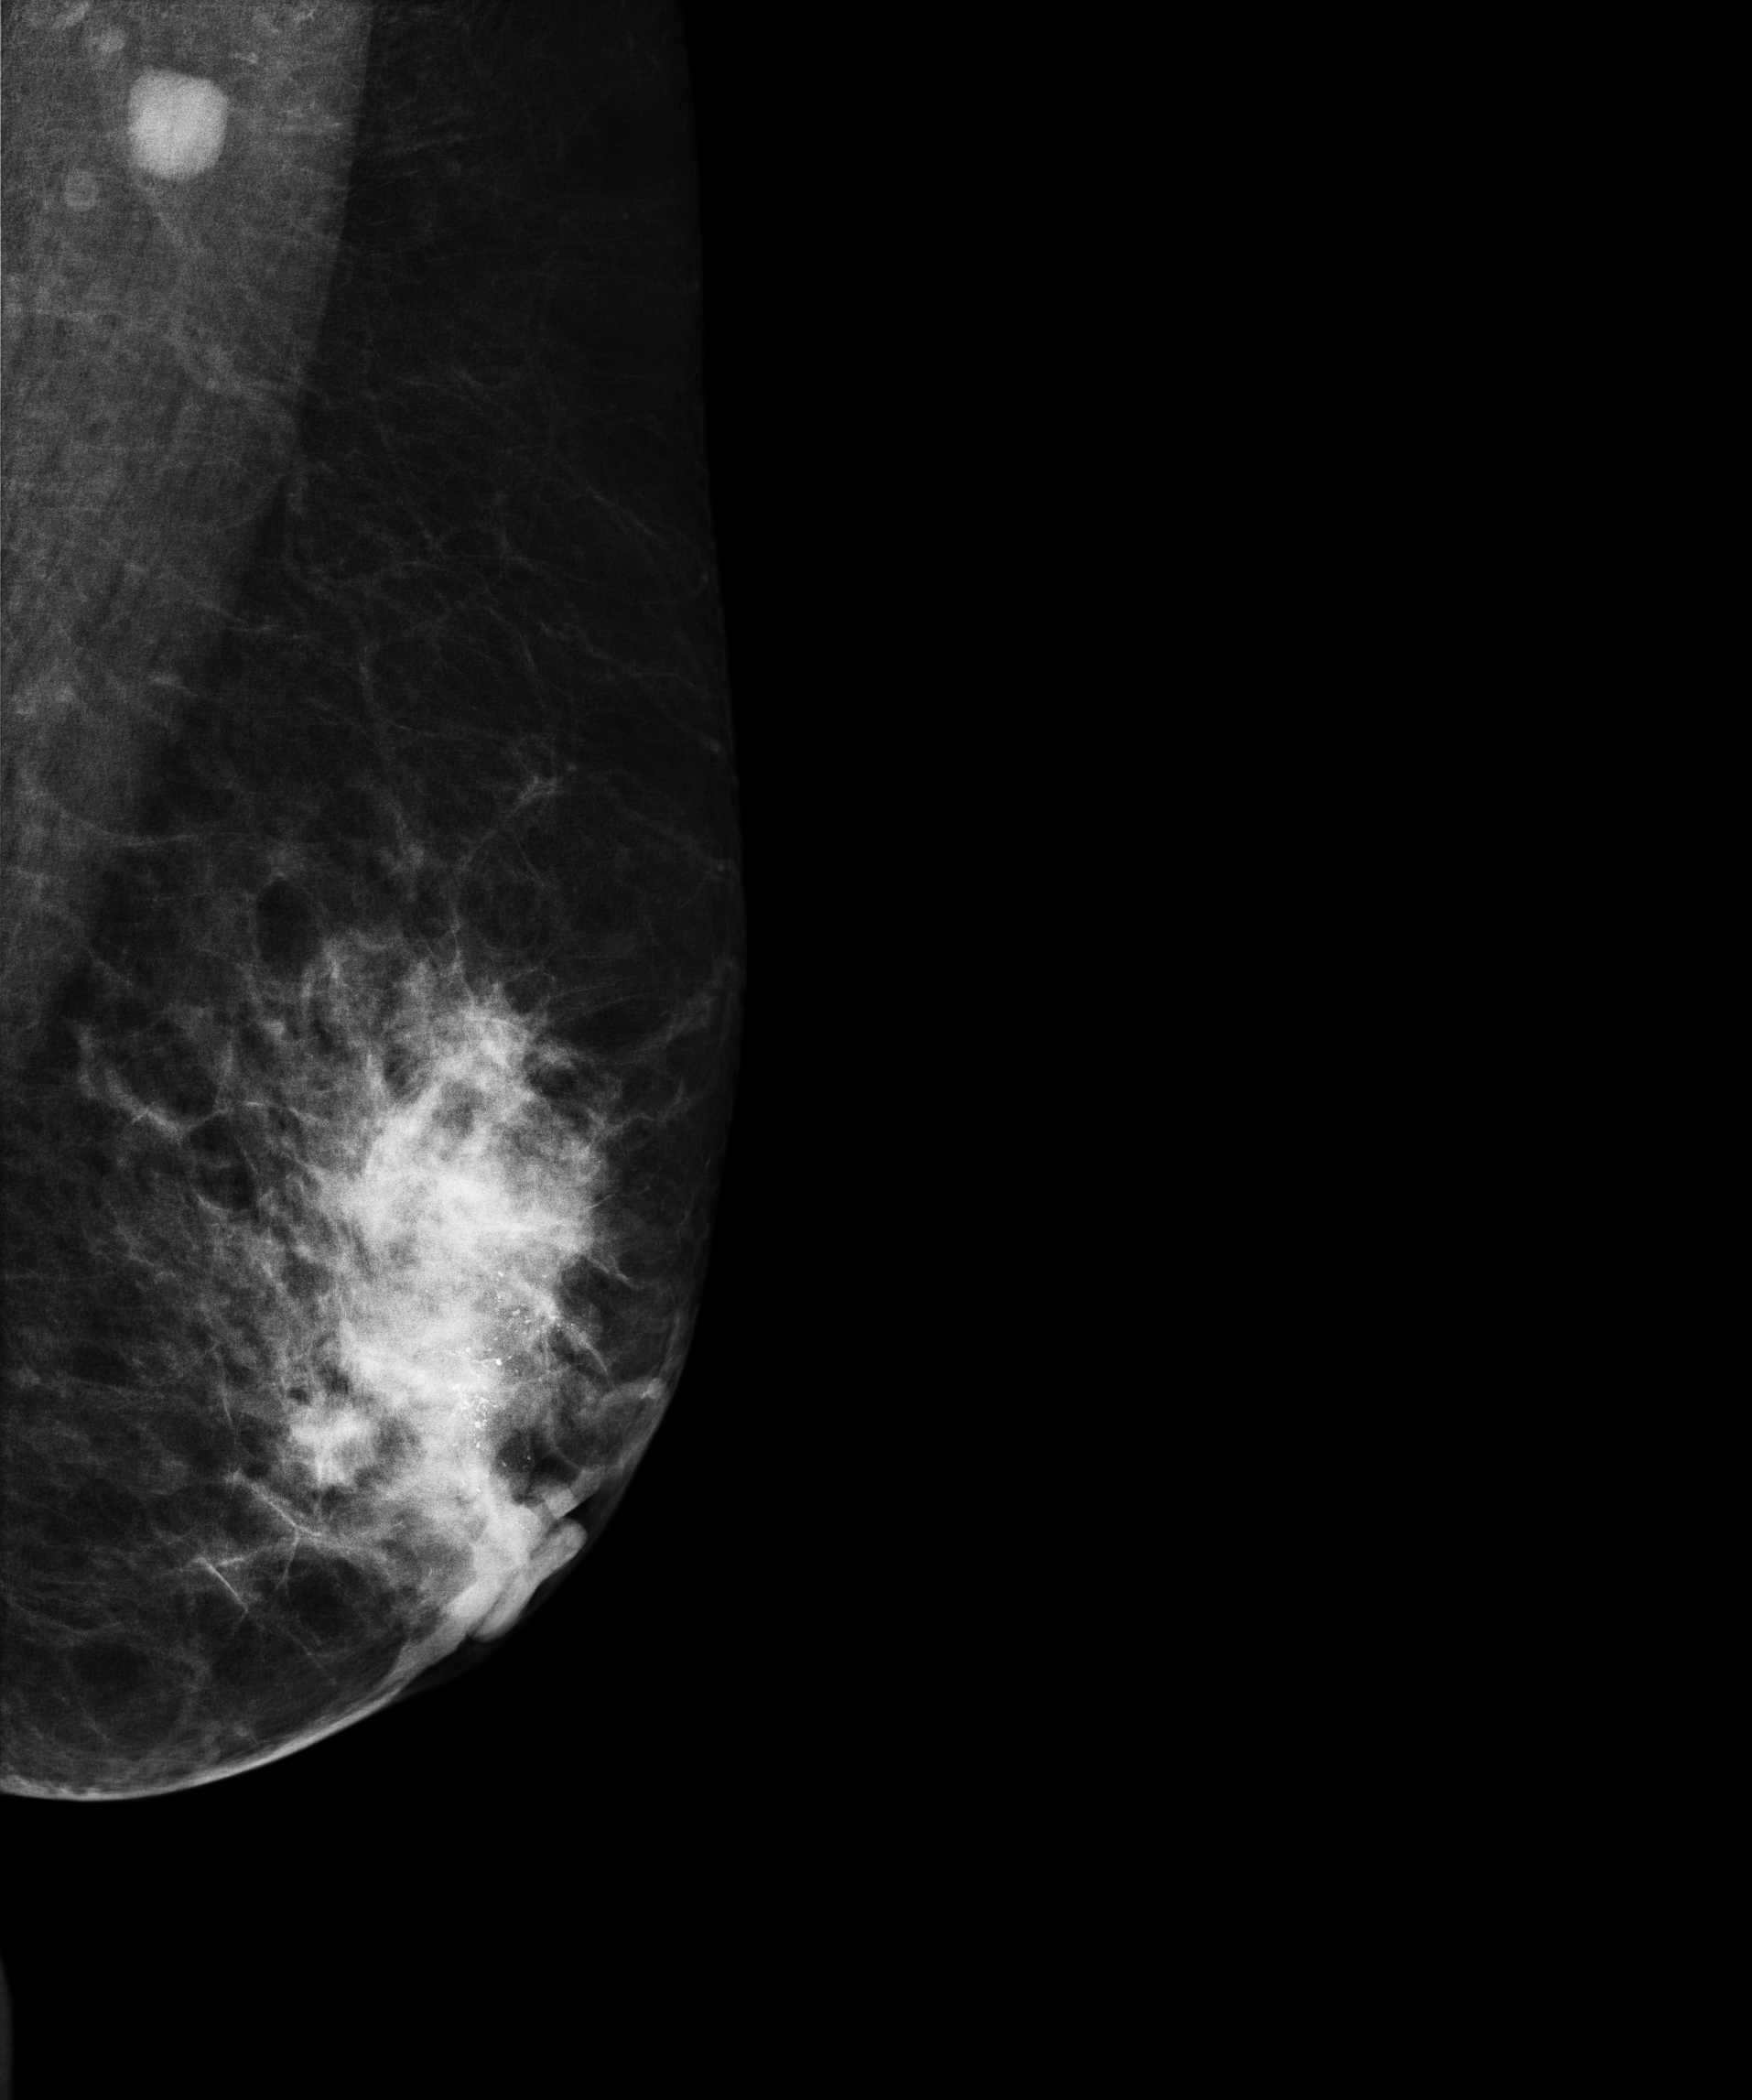
Digital mammography. Left breast, MLO projection. Patient age 63.
This breast has a mass and calcifications, biopsy-confirmed malignant.